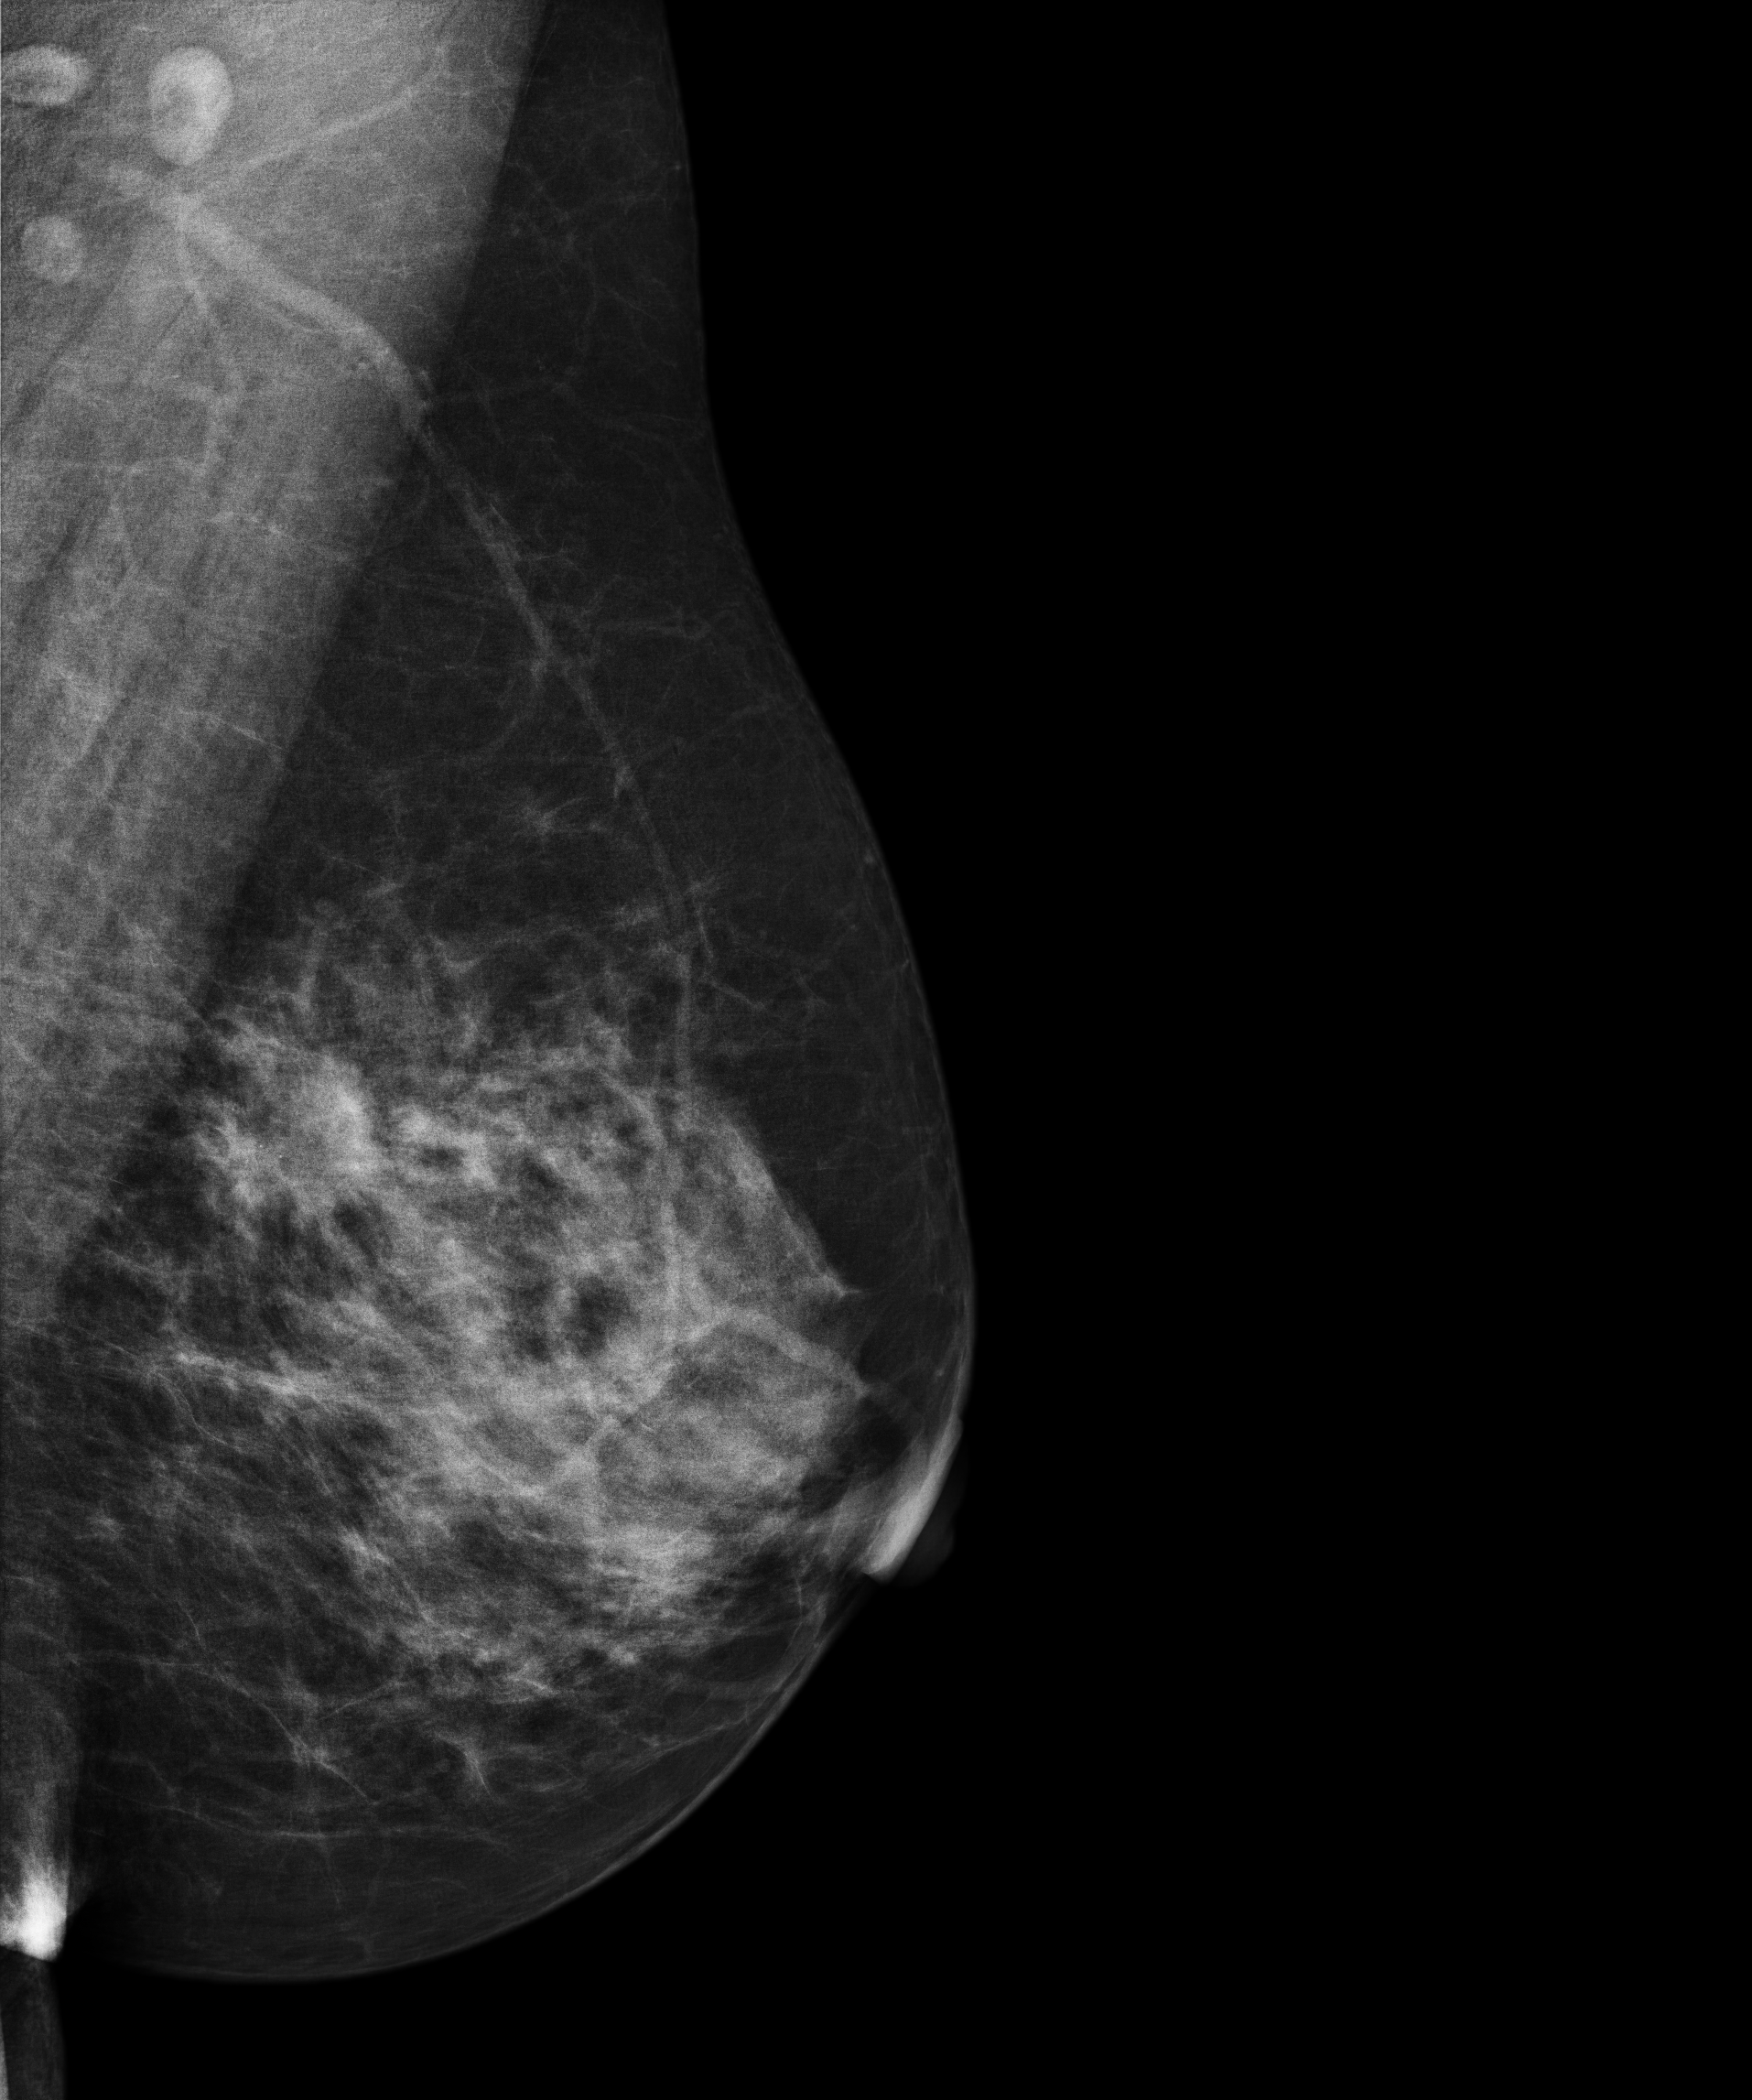
Left-breast mammogram, MLO. Patient age 69.
This breast has a mass, biopsy-confirmed malignant. Molecular subtype: luminal A.